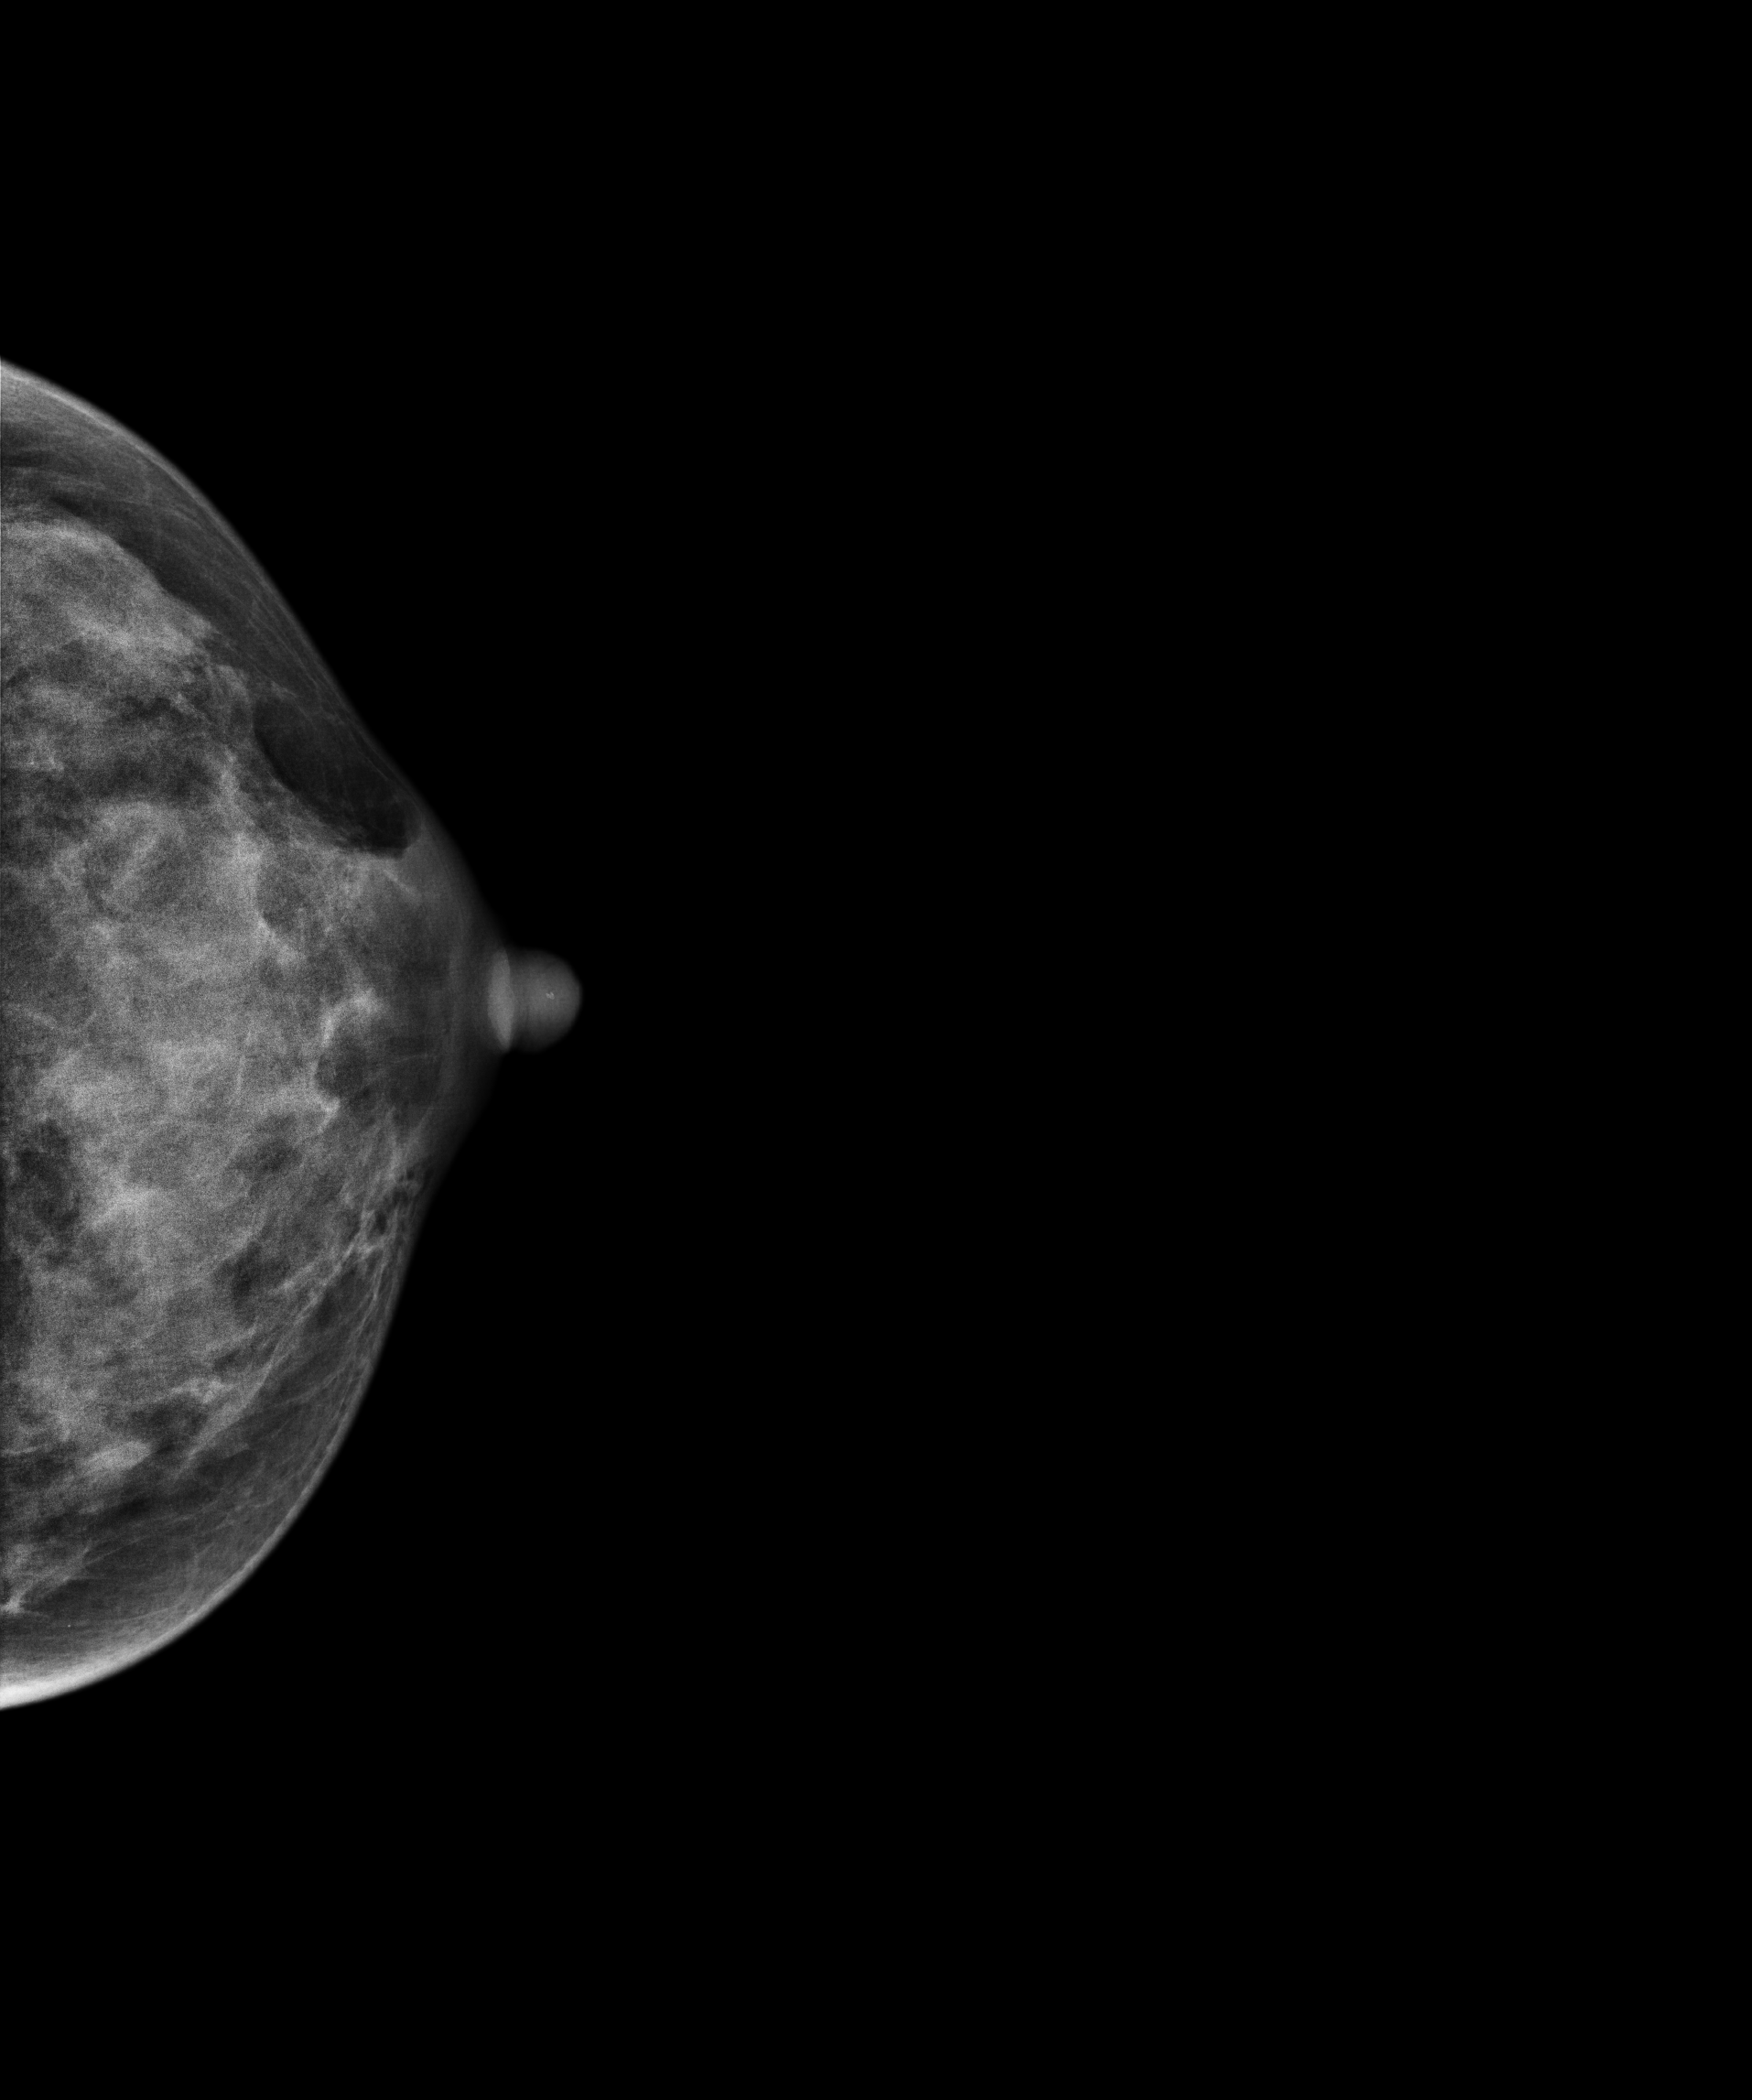
Digital mammography. Left breast, cranio-caudal projection. 42-year-old patient.
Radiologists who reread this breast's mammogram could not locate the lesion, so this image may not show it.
This breast has a mass, histologically confirmed malignant.